Mammogram, right breast, cranio-caudal view. Patient age 44.
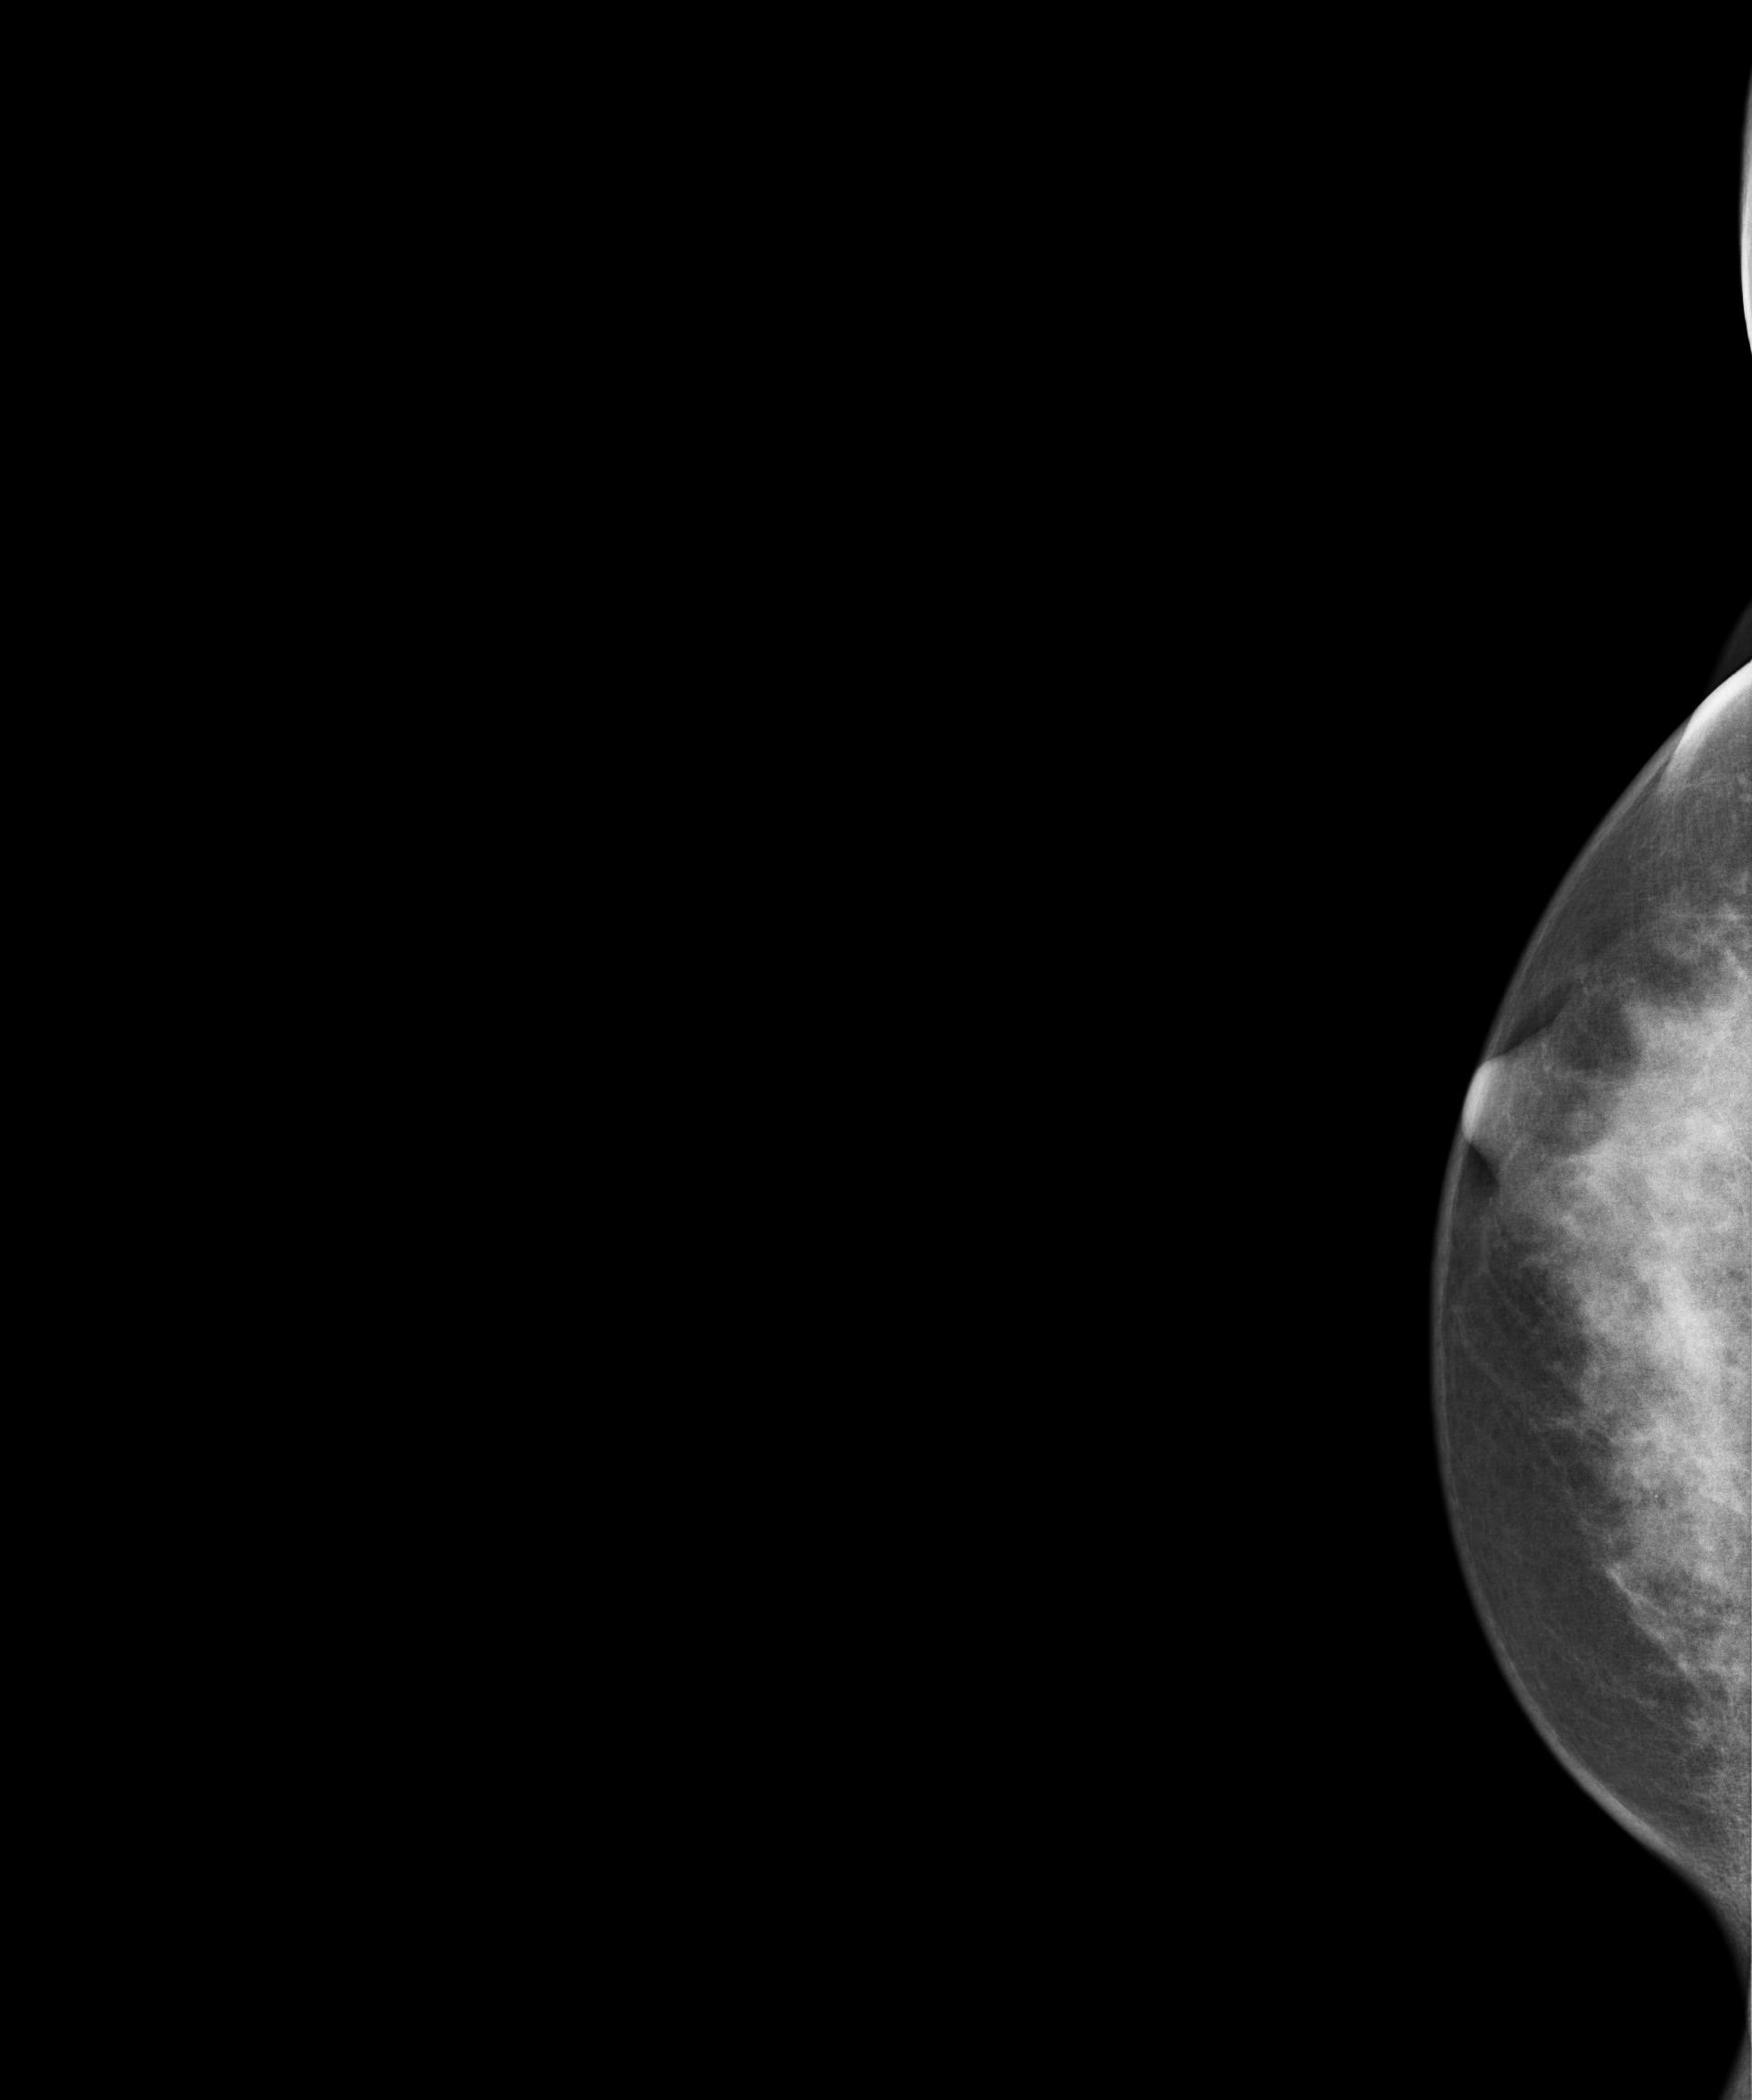
Contralateral breast — no documented abnormality on this side.